Left-breast mammogram, medio-lateral oblique. 47 y/o patient.
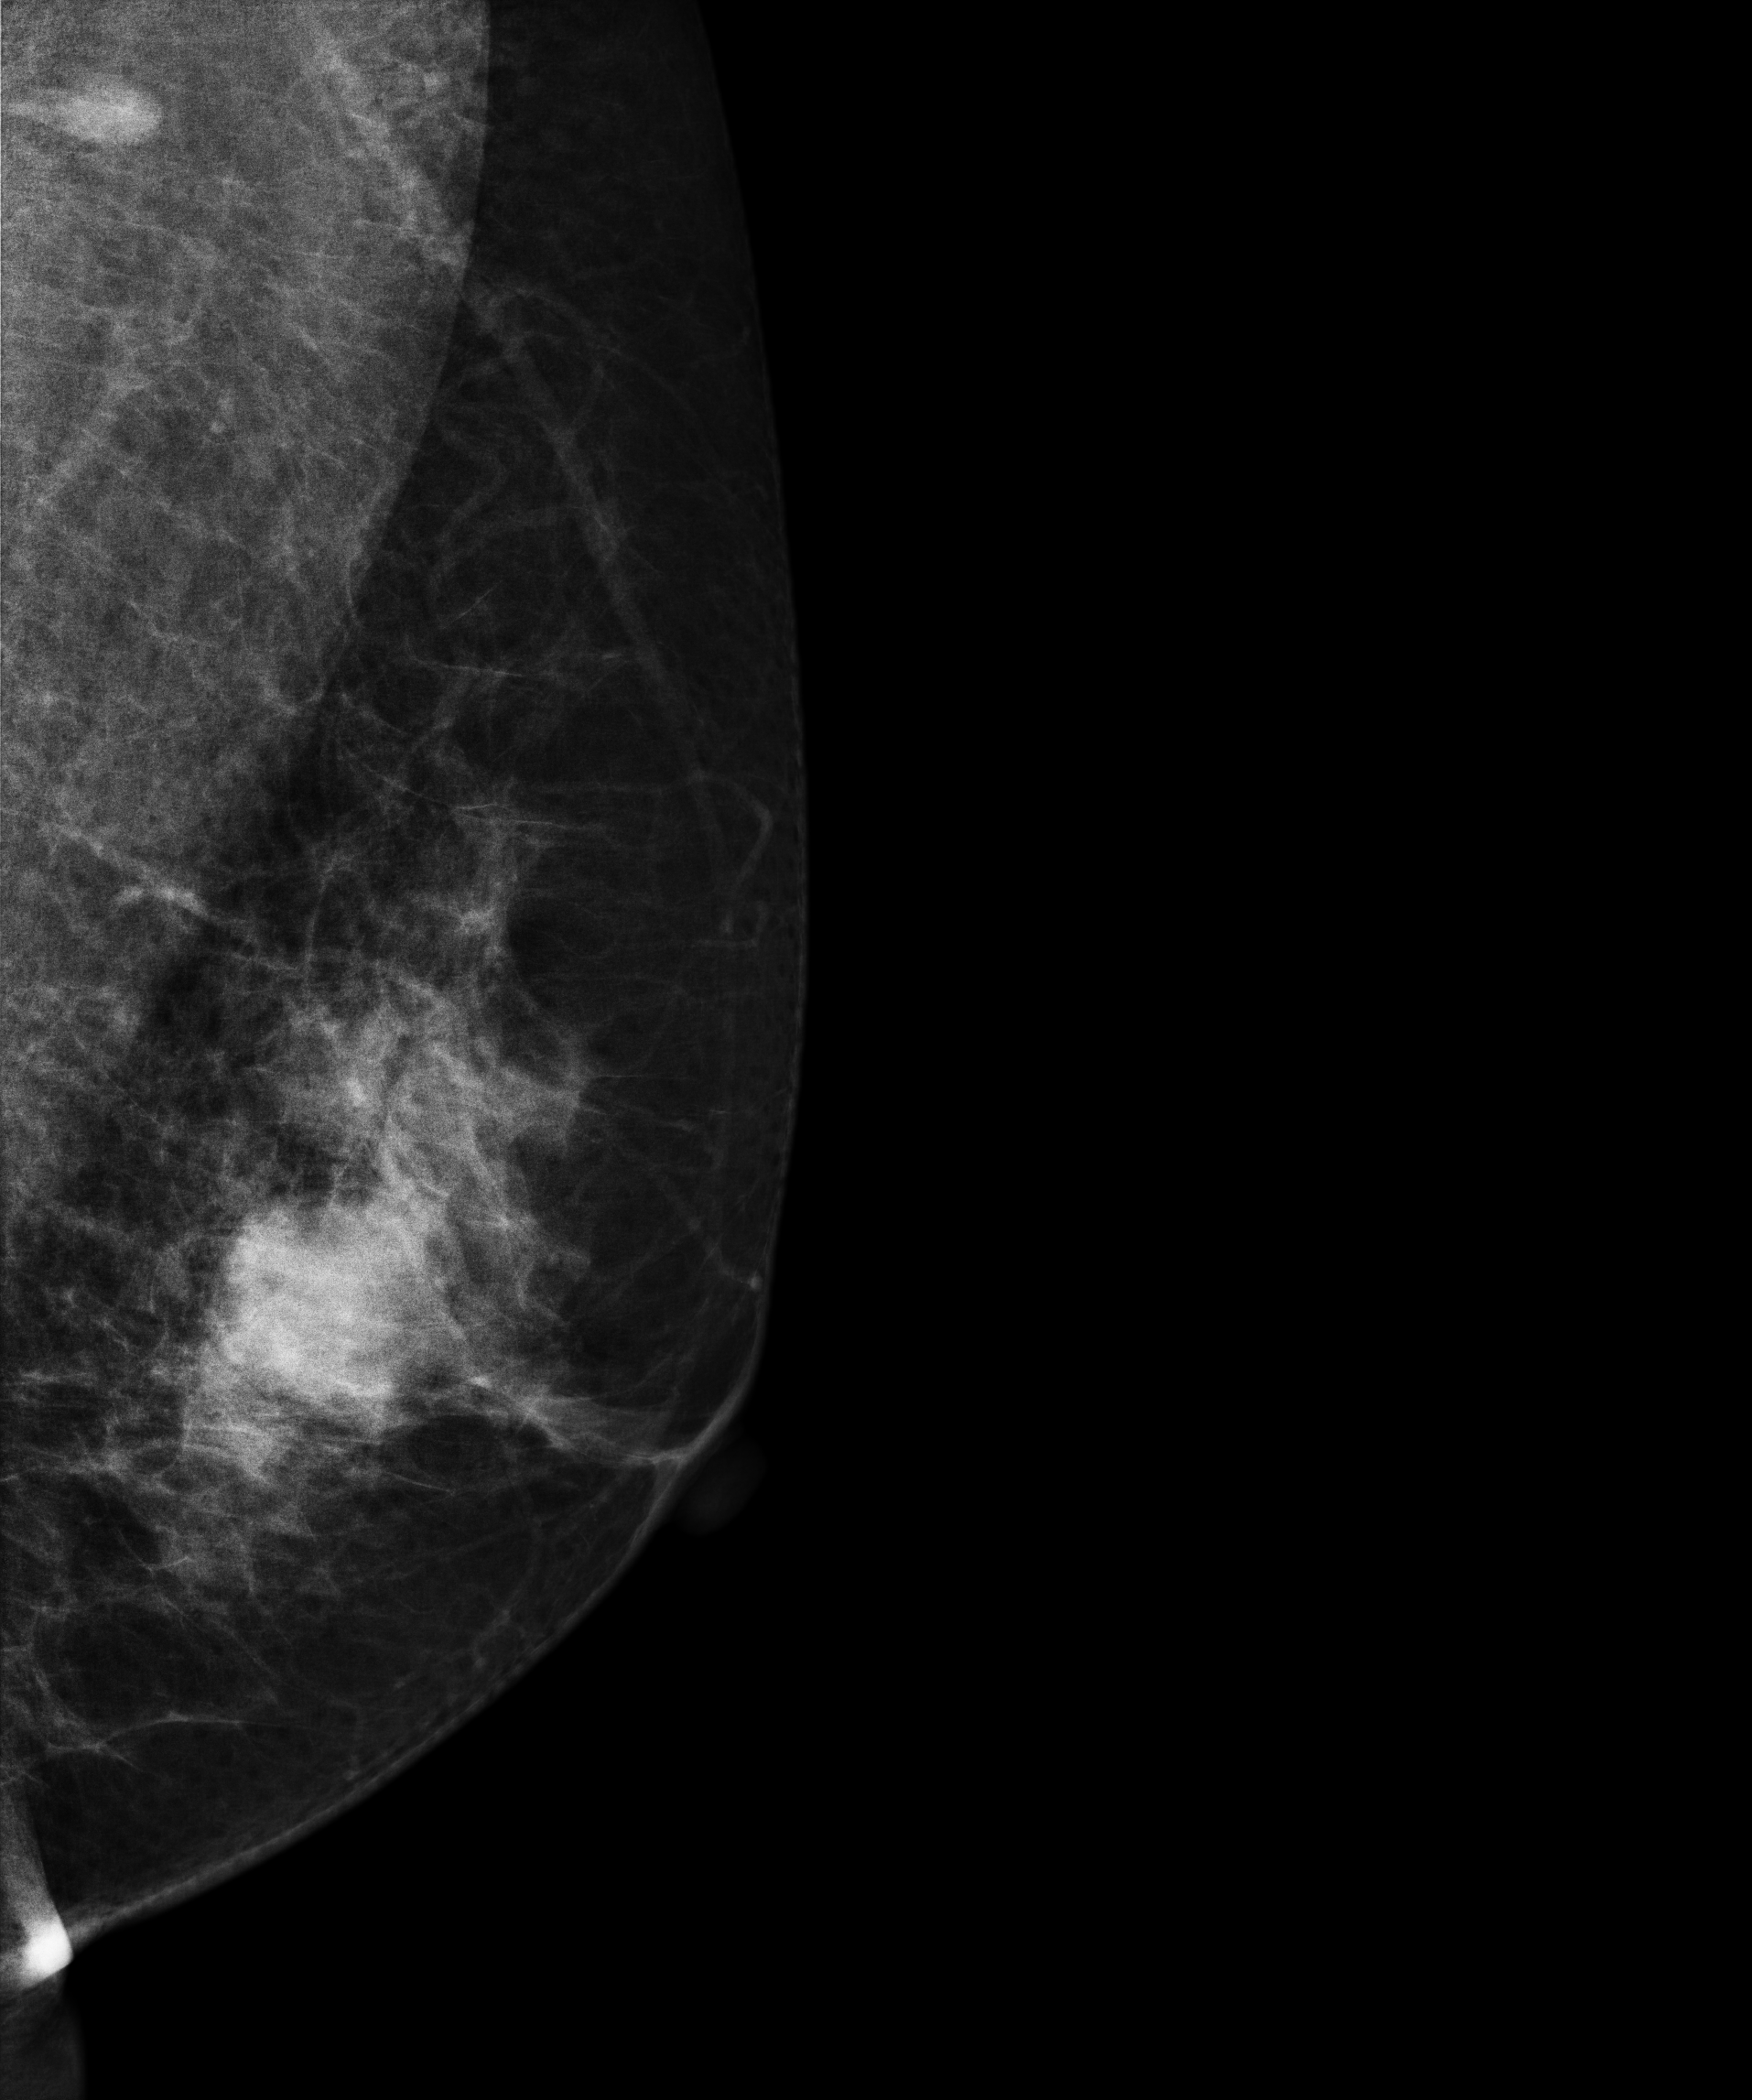
This breast has a mass, histologically confirmed benign.